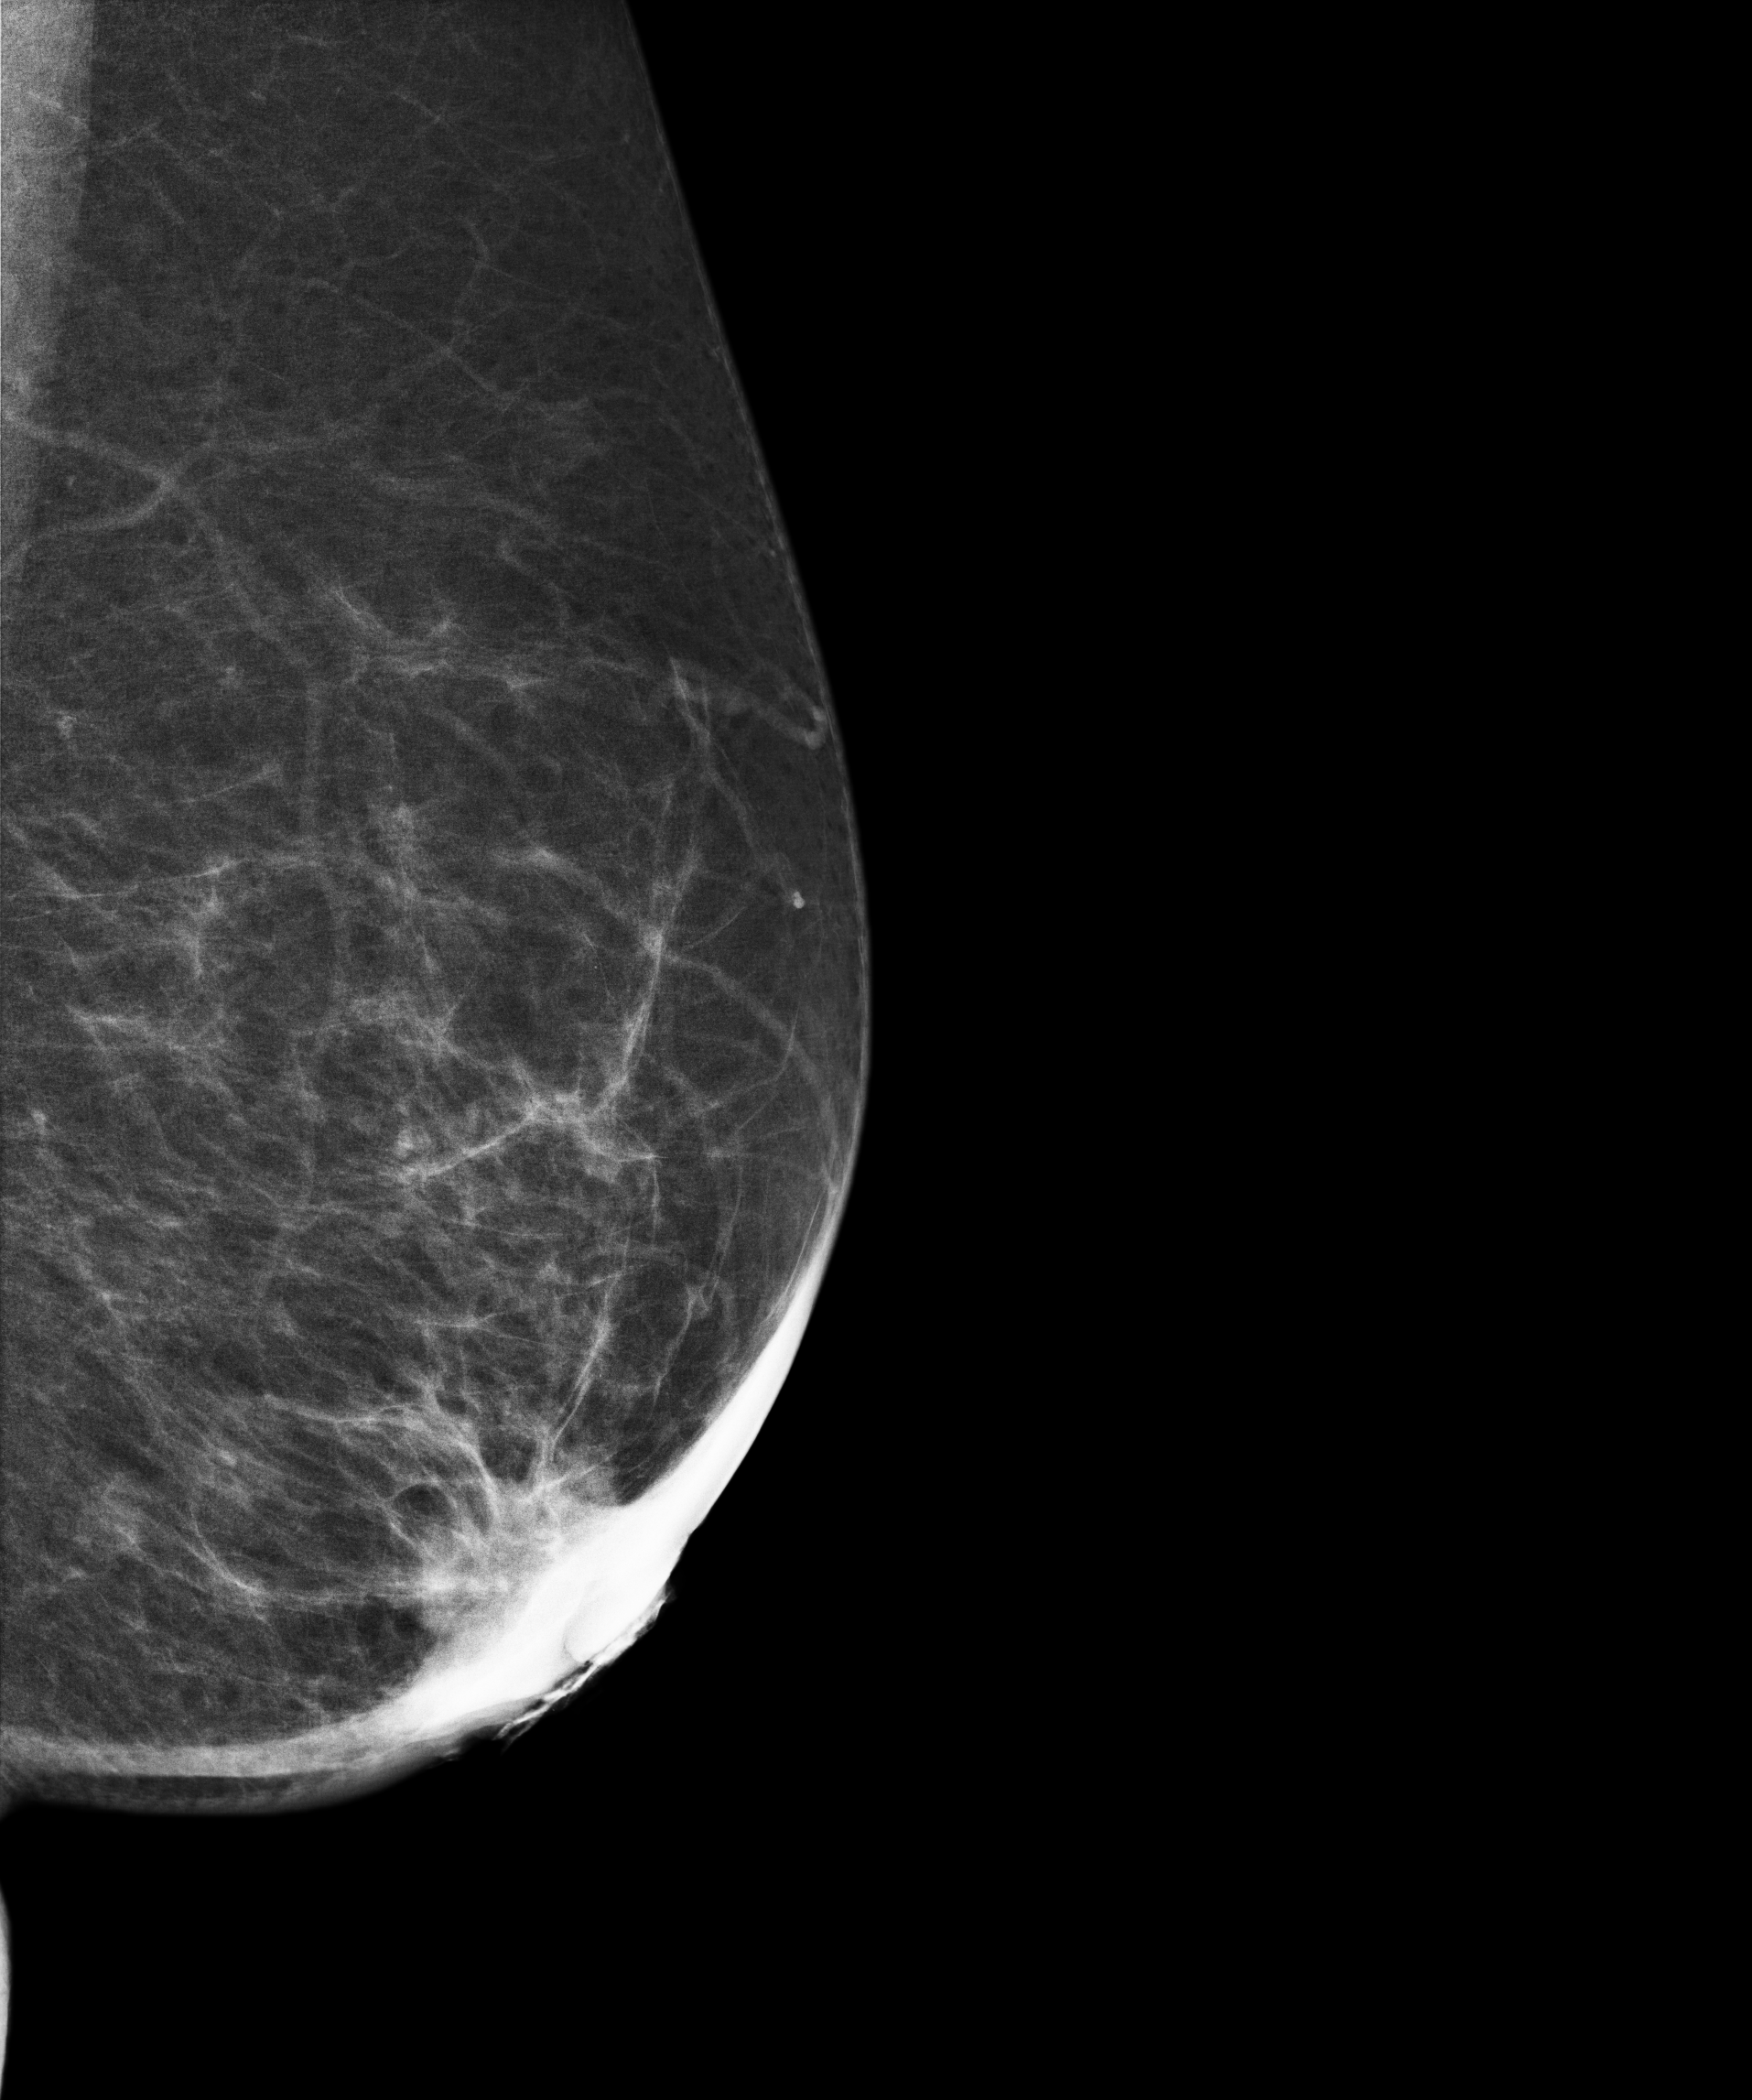
Mammogram, left breast, medio-lateral oblique view. Patient age 52.
This breast has a mass, biopsy-confirmed malignant. Molecular subtype: luminal B.